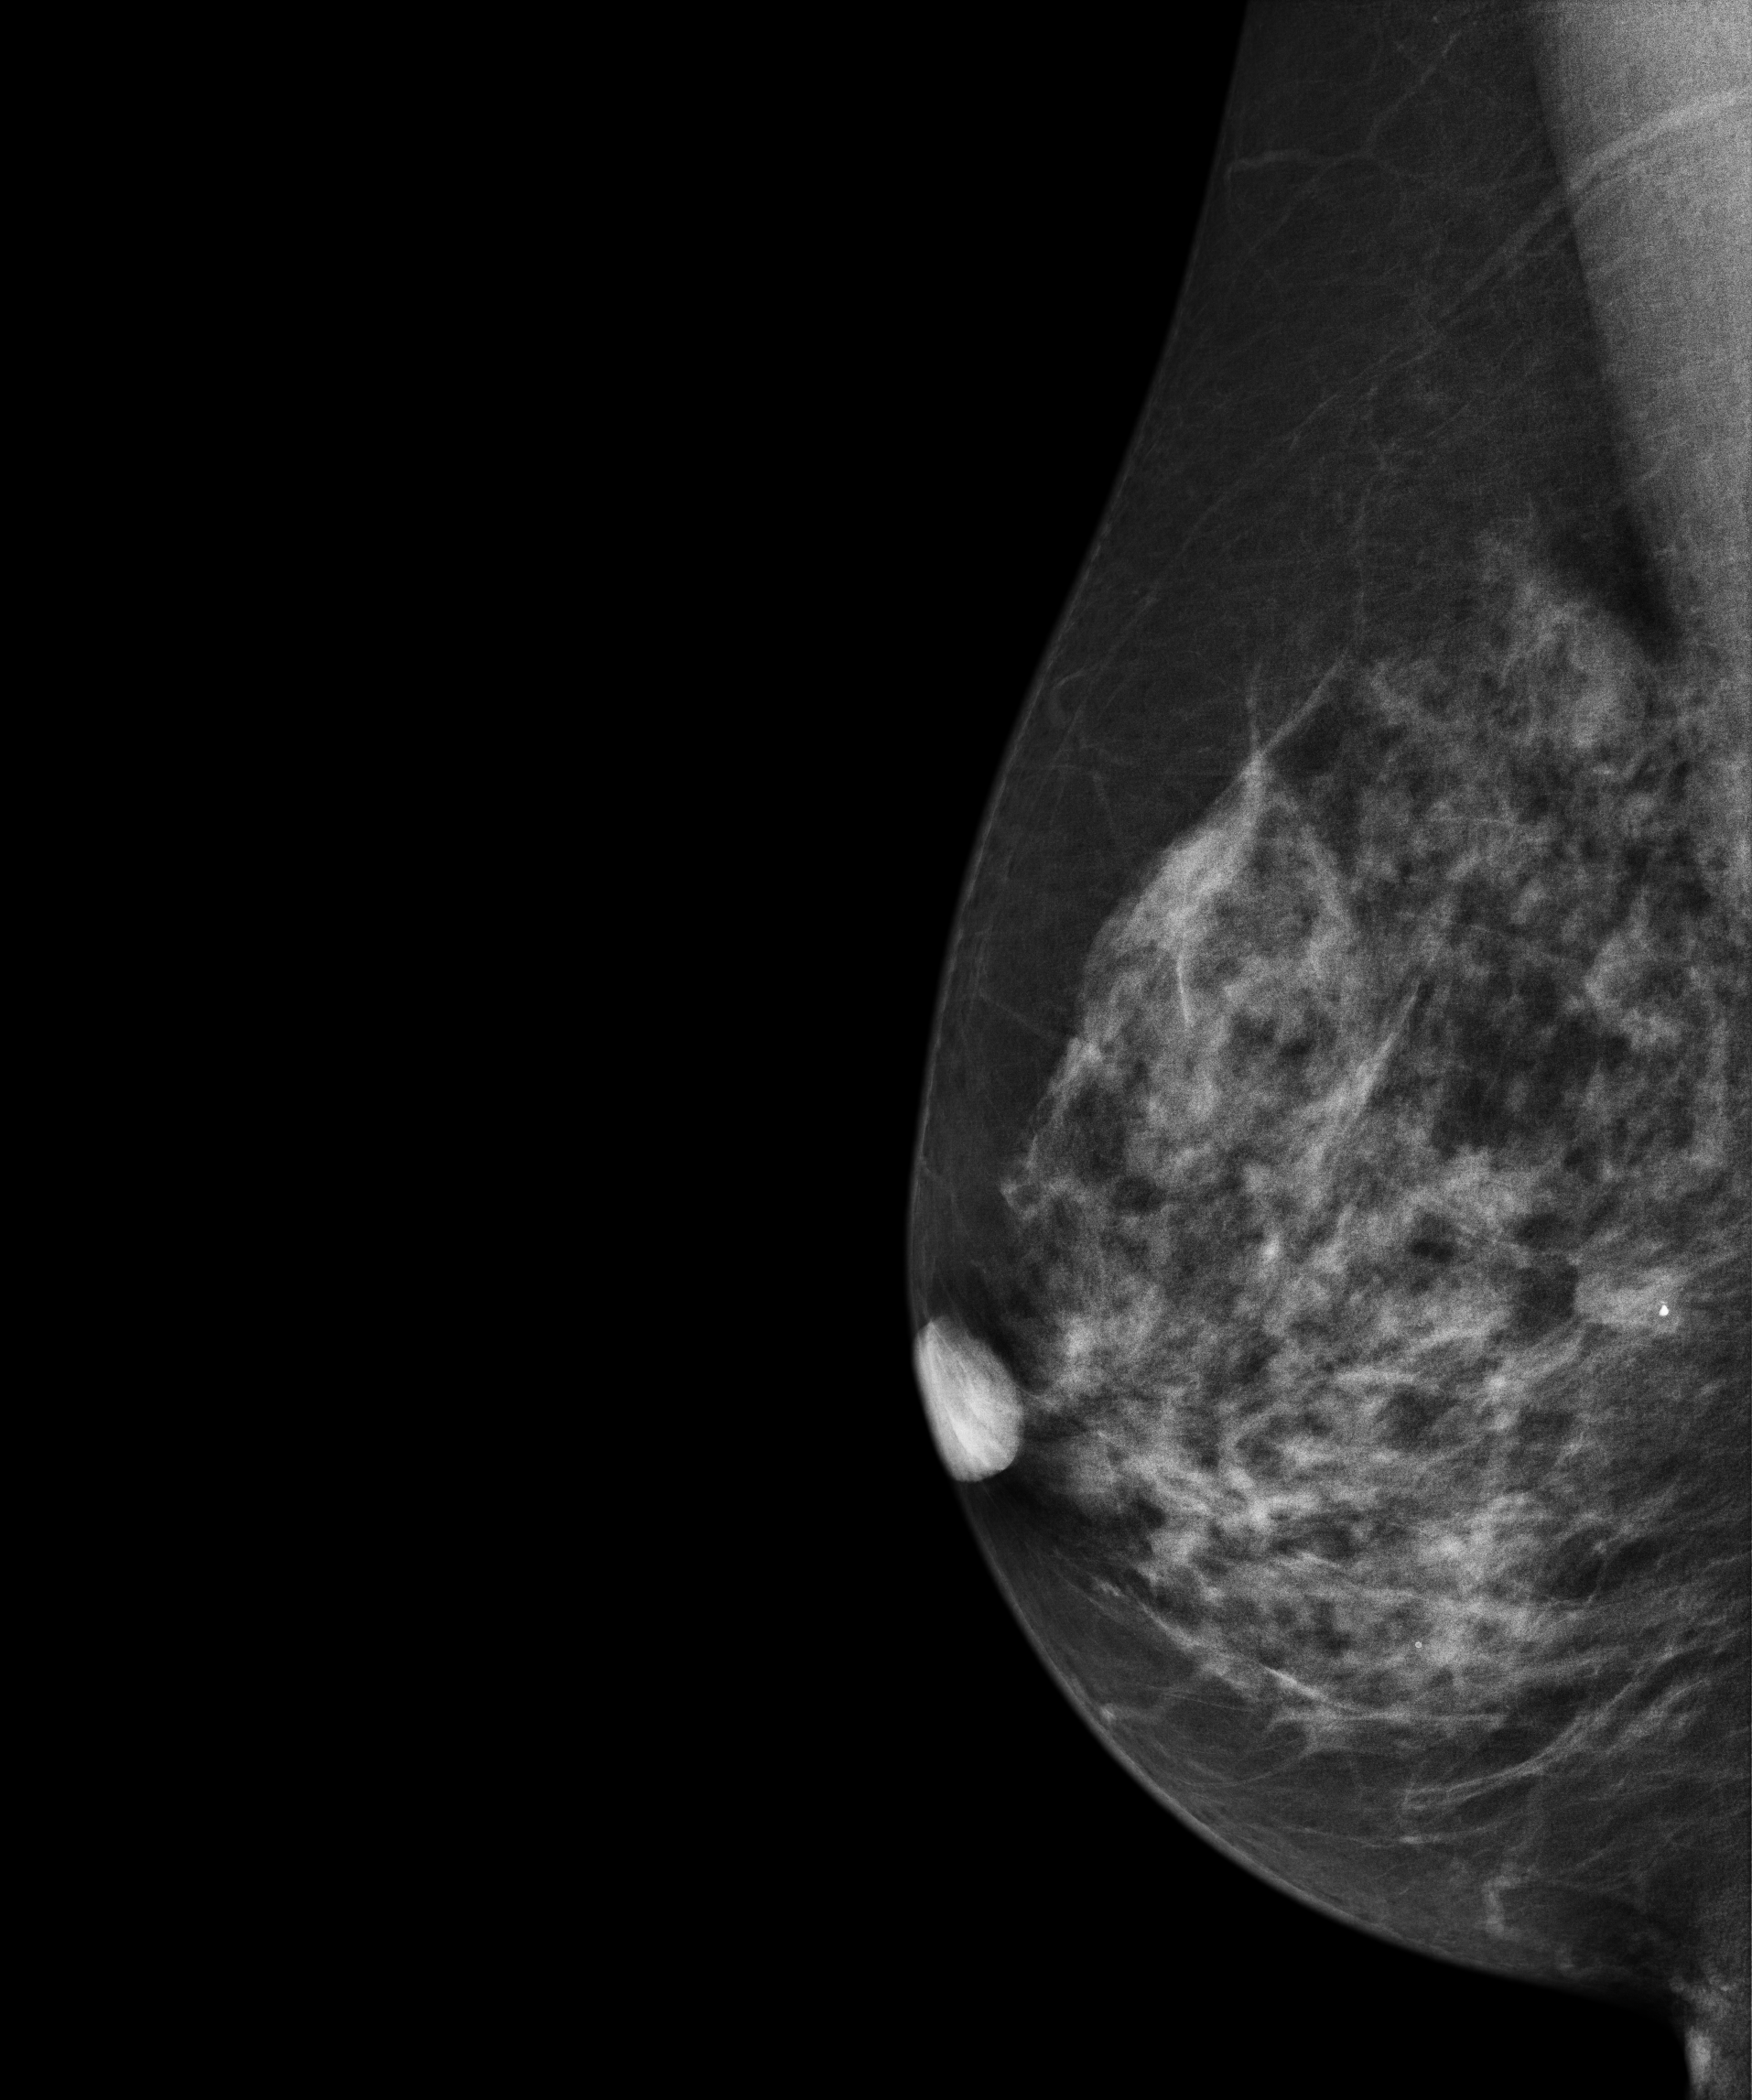
Mammogram — right medio-lateral oblique. 40 y/o patient.
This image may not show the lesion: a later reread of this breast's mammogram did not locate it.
This breast has a mass, biopsy-proven benign.